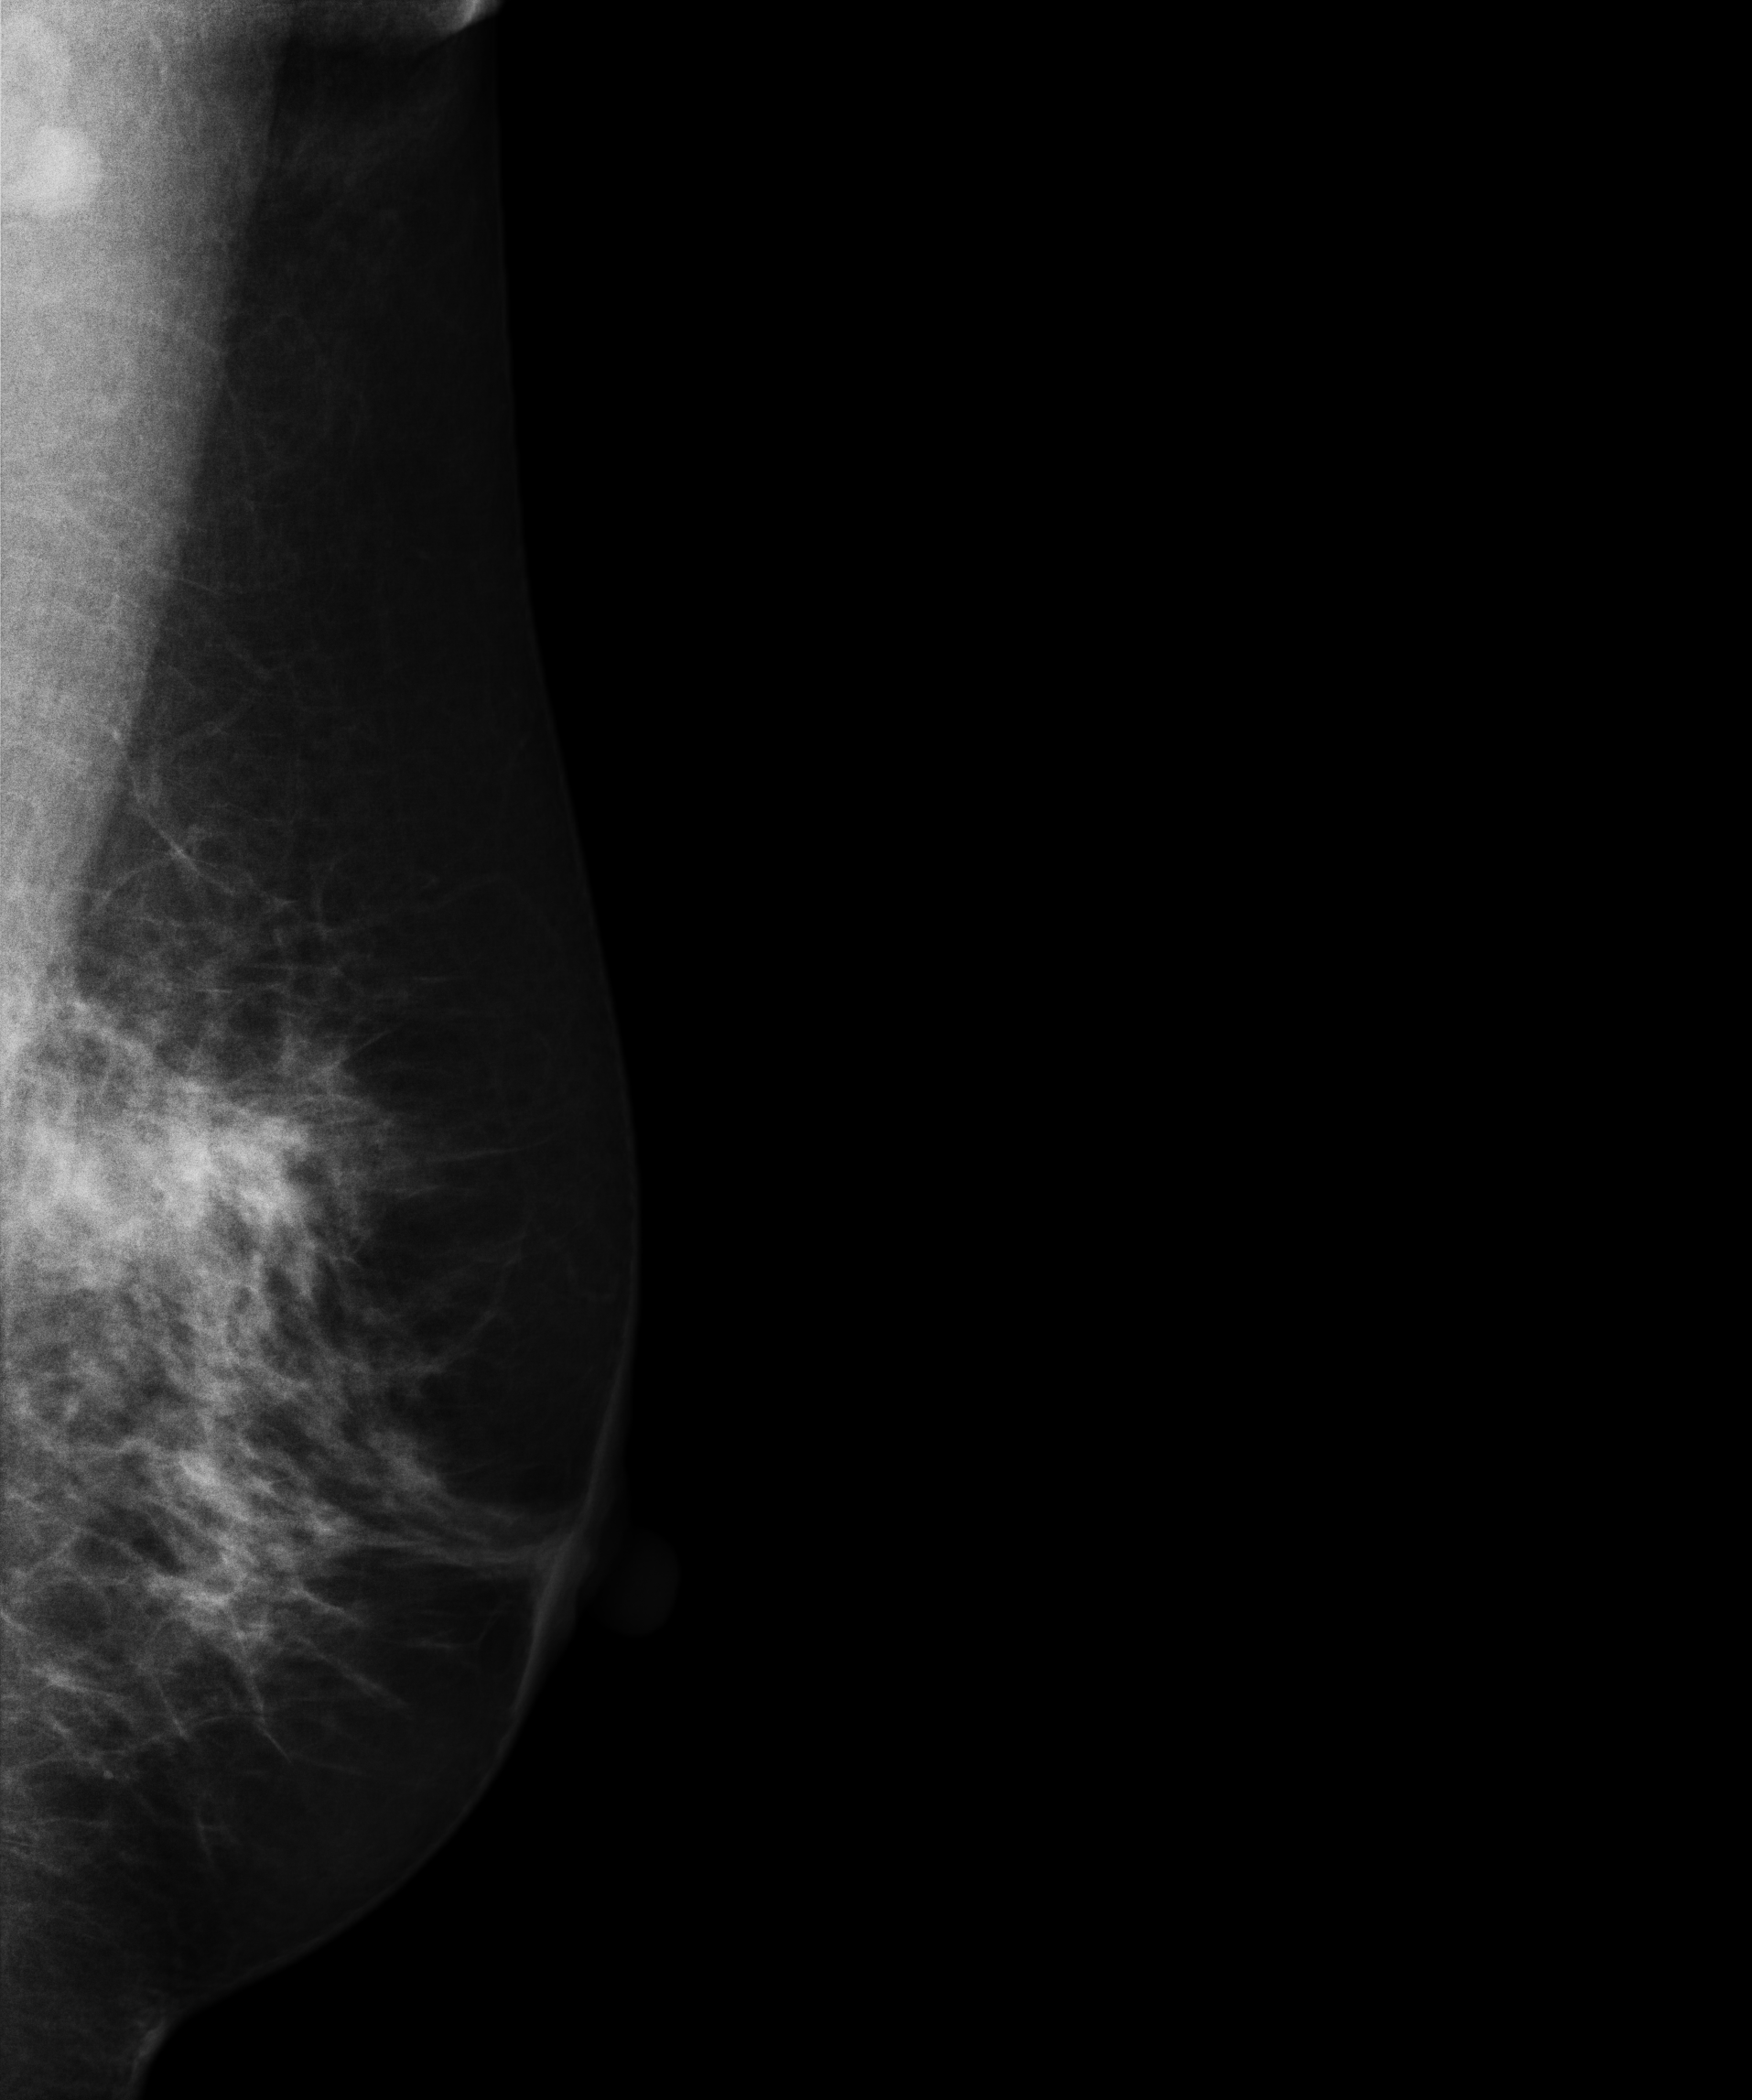
Left-breast mammogram, MLO. 49 y/o patient.
This breast has a mass, biopsy-proven malignant. Molecular subtype: luminal A.